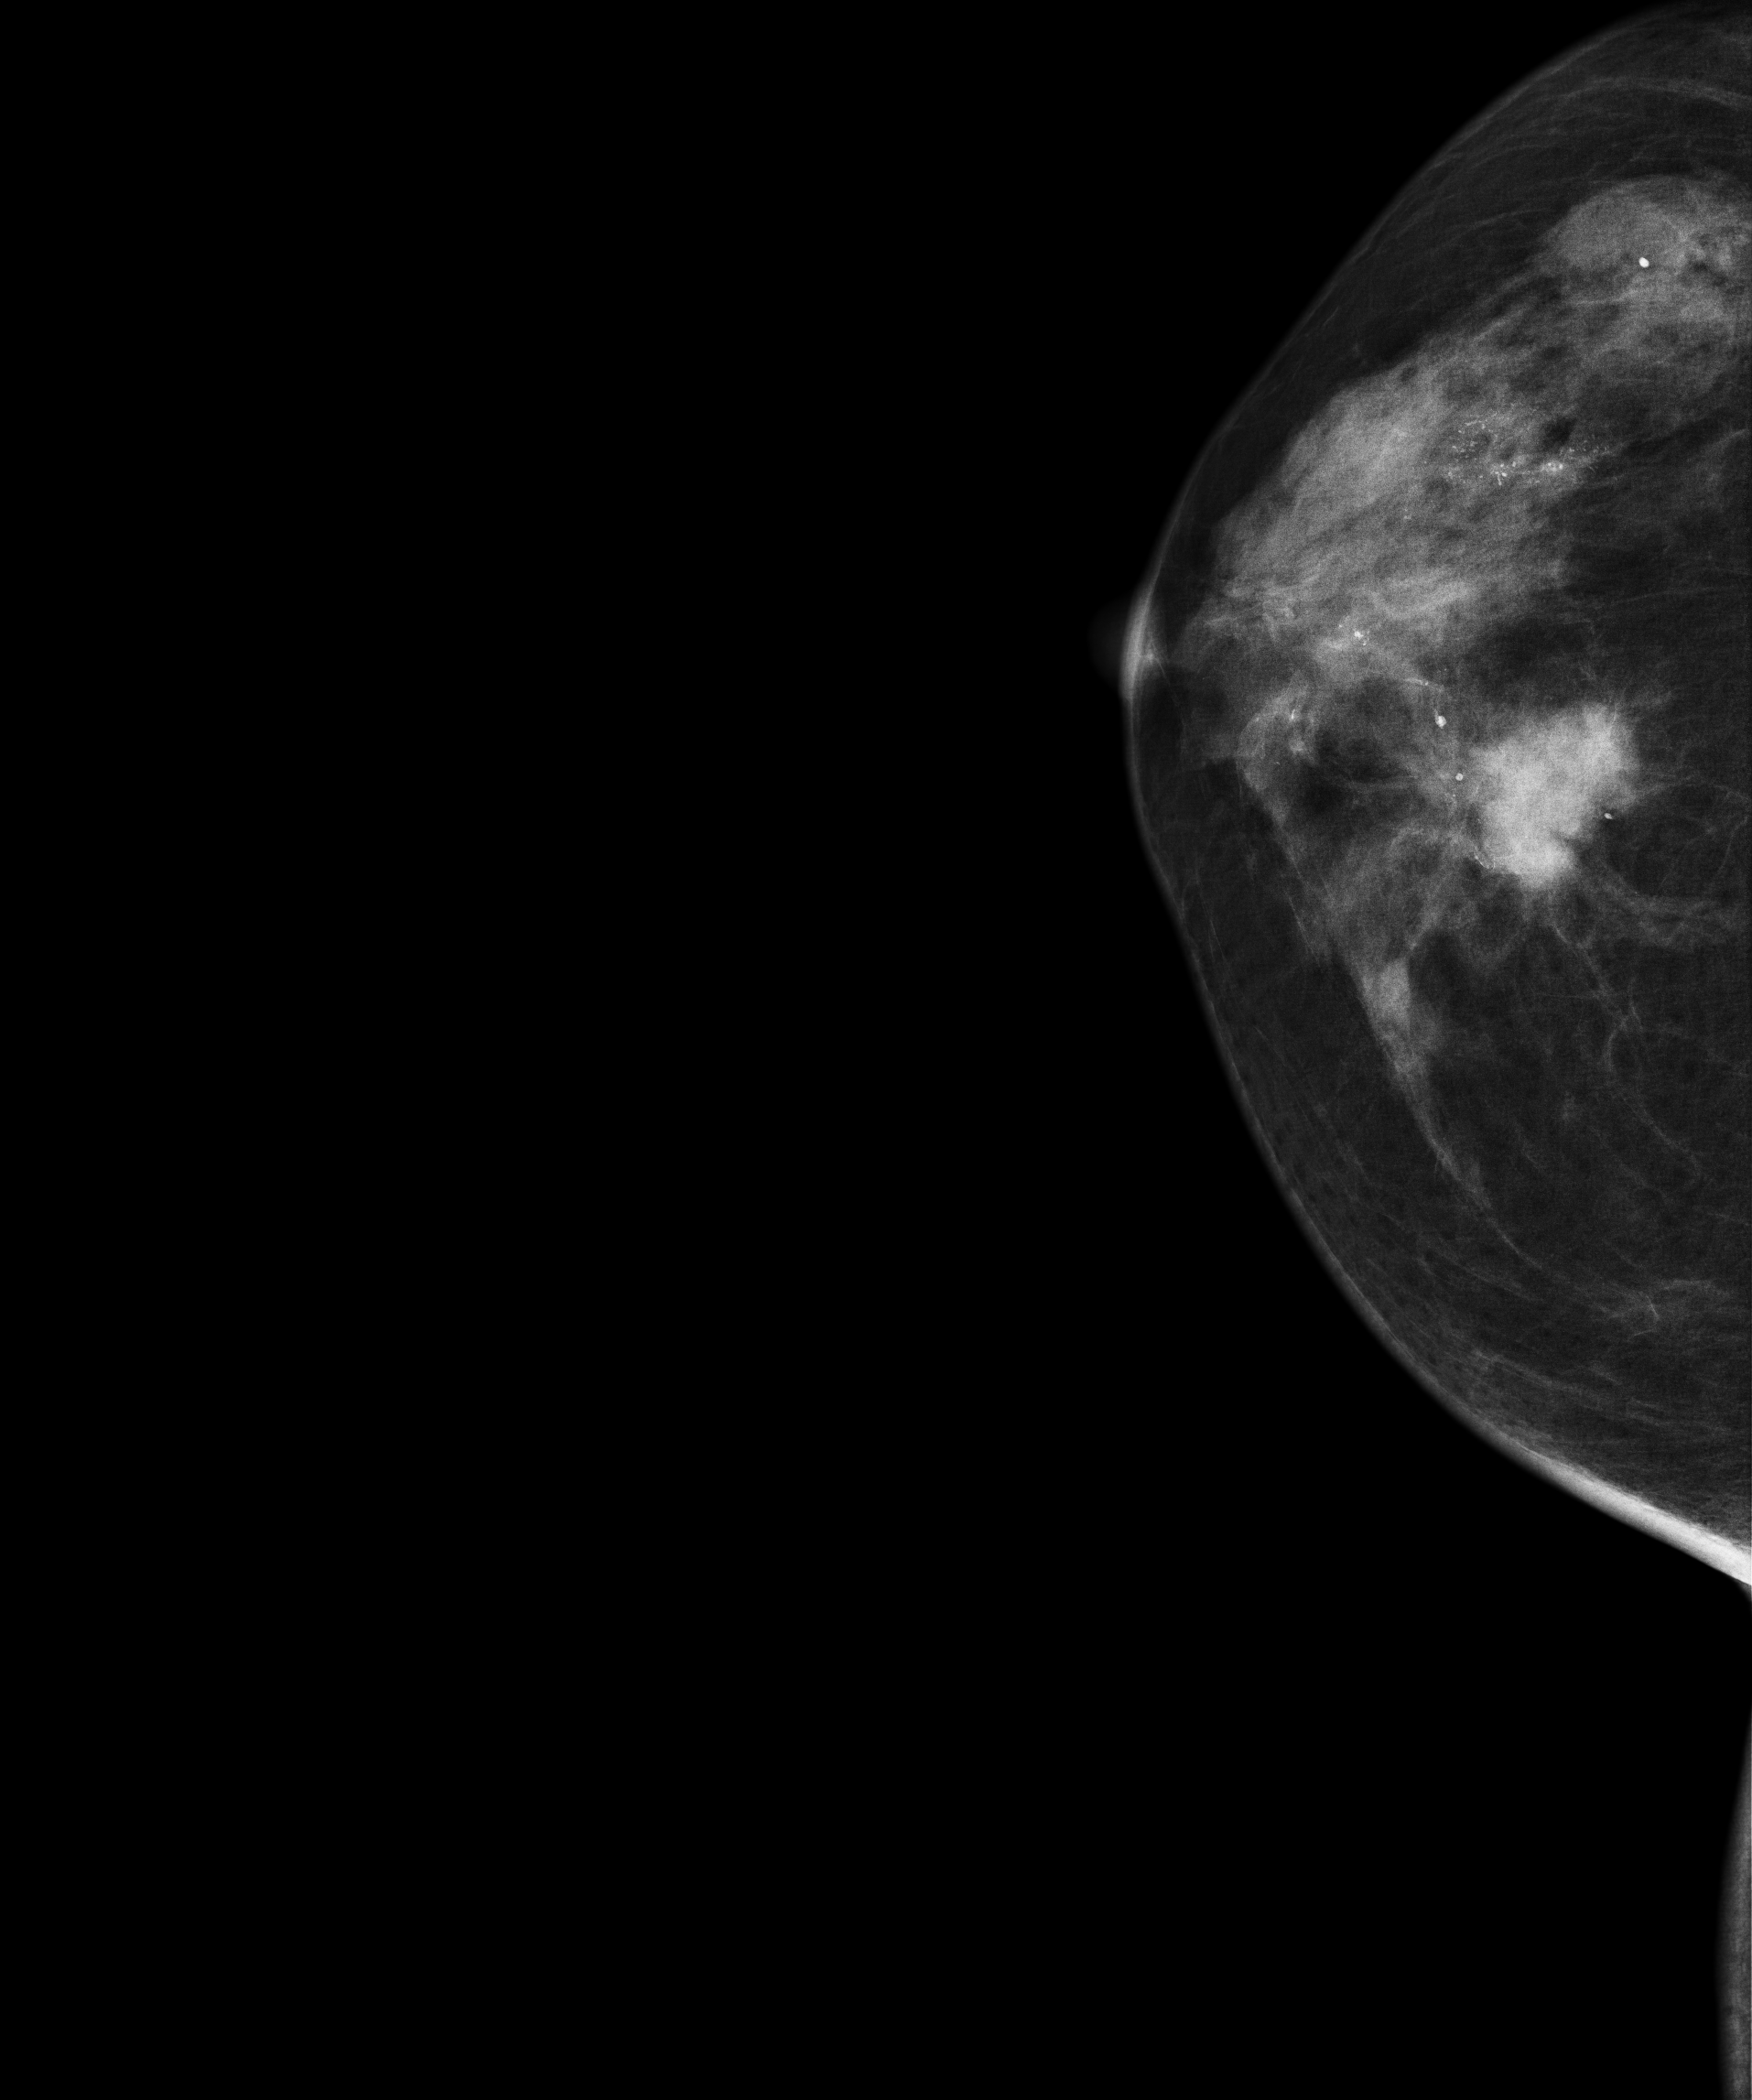
Mammogram — right cranio-caudal. 64-year-old patient.
This breast has a mass and calcifications, histologically confirmed malignant.